Digital mammography. Right breast, MLO projection. 38 y/o patient.
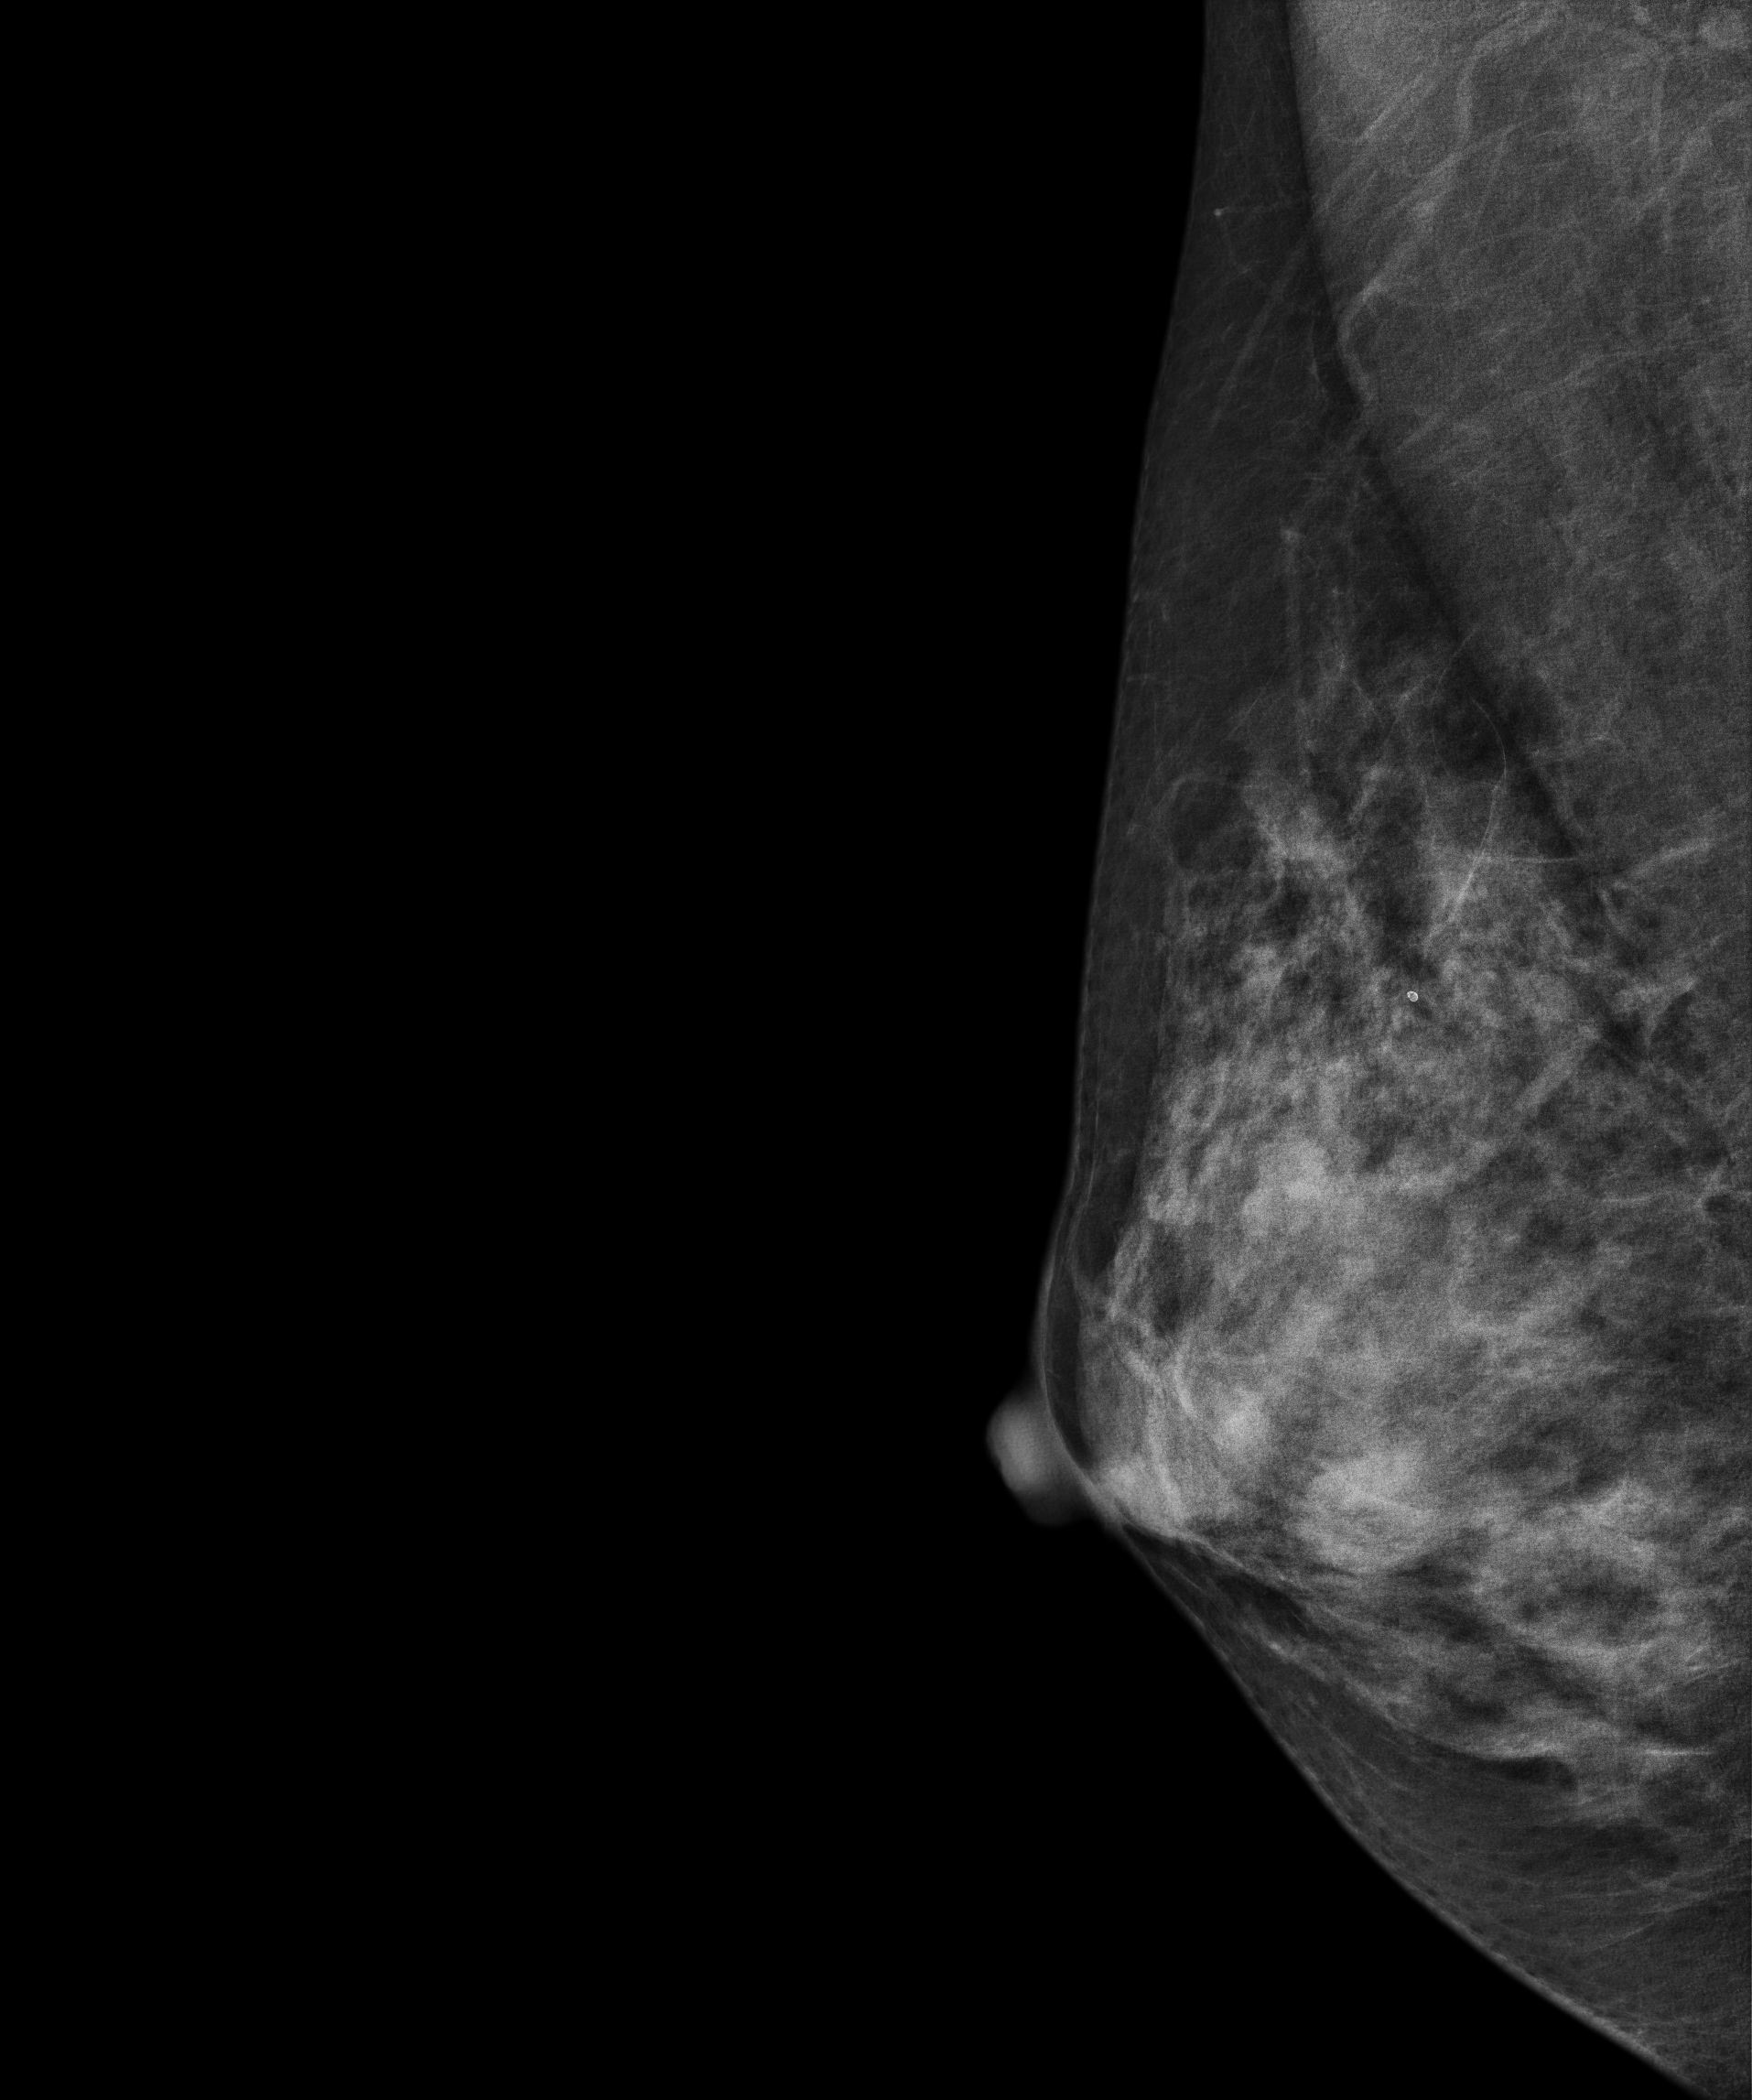
Contralateral breast — no documented abnormality on this side.